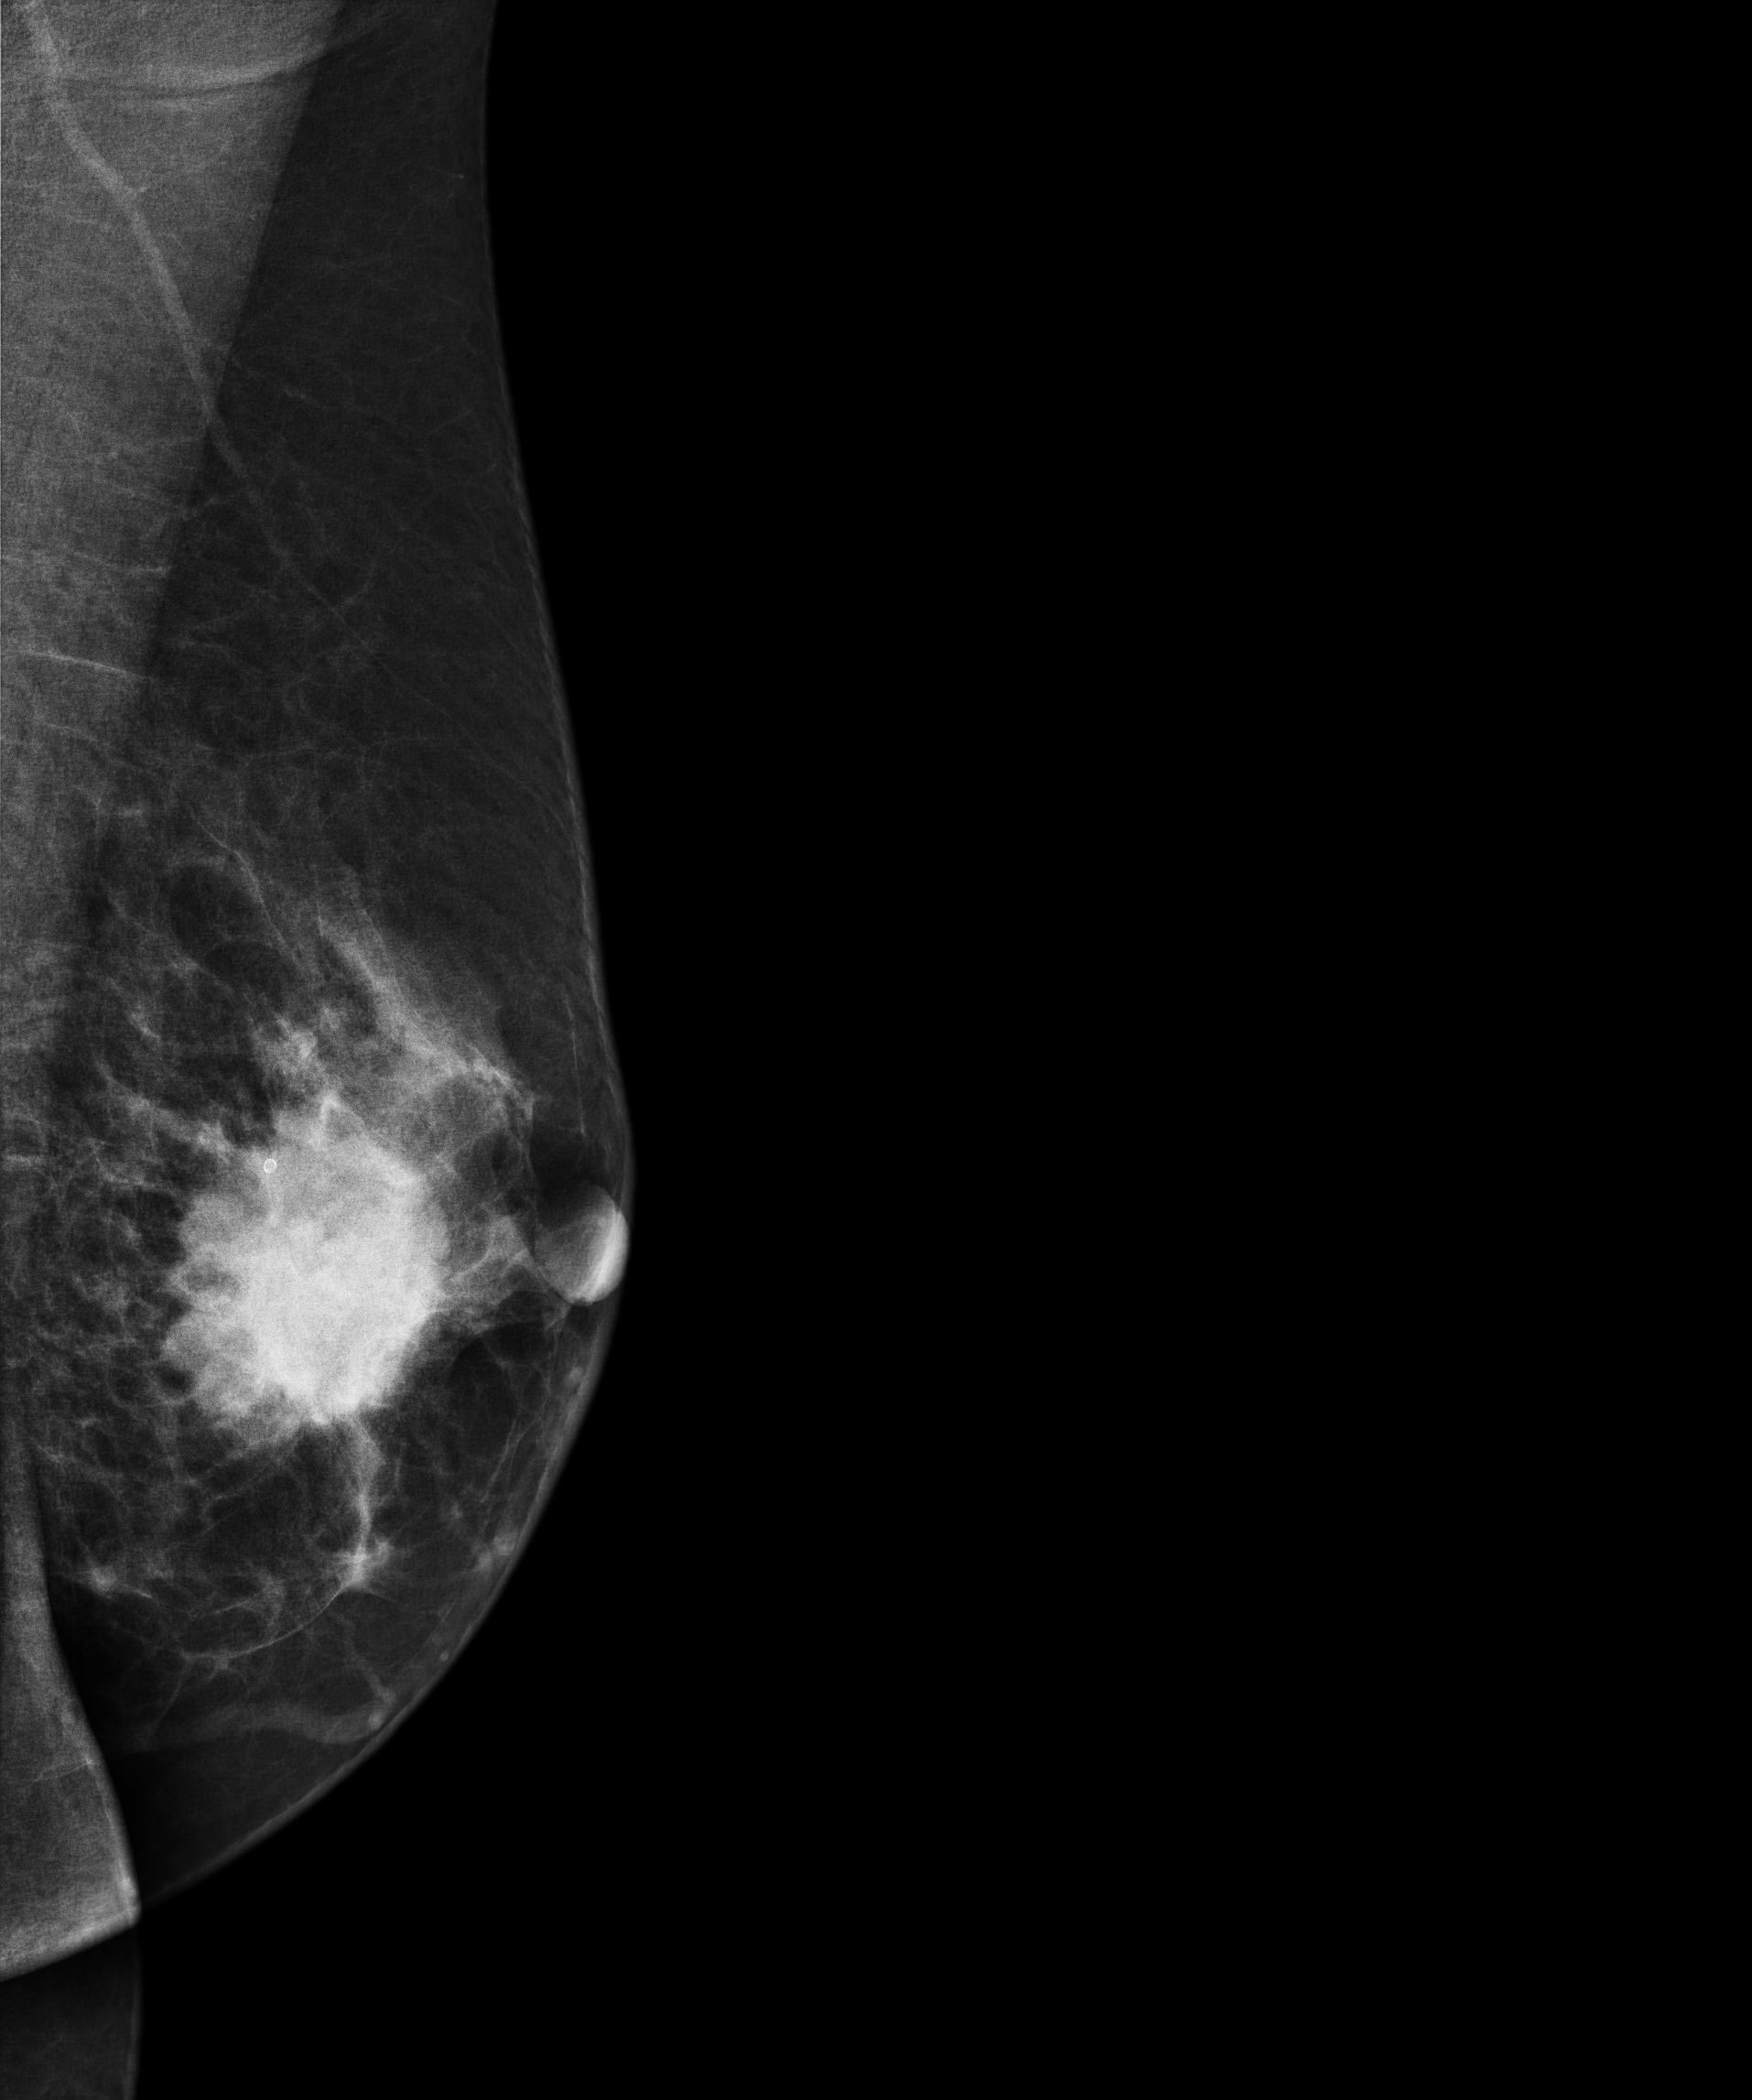
Mammogram — left medio-lateral oblique. 64-year-old patient.
This breast has a mass, pathology-confirmed malignant. Molecular subtype: luminal B.